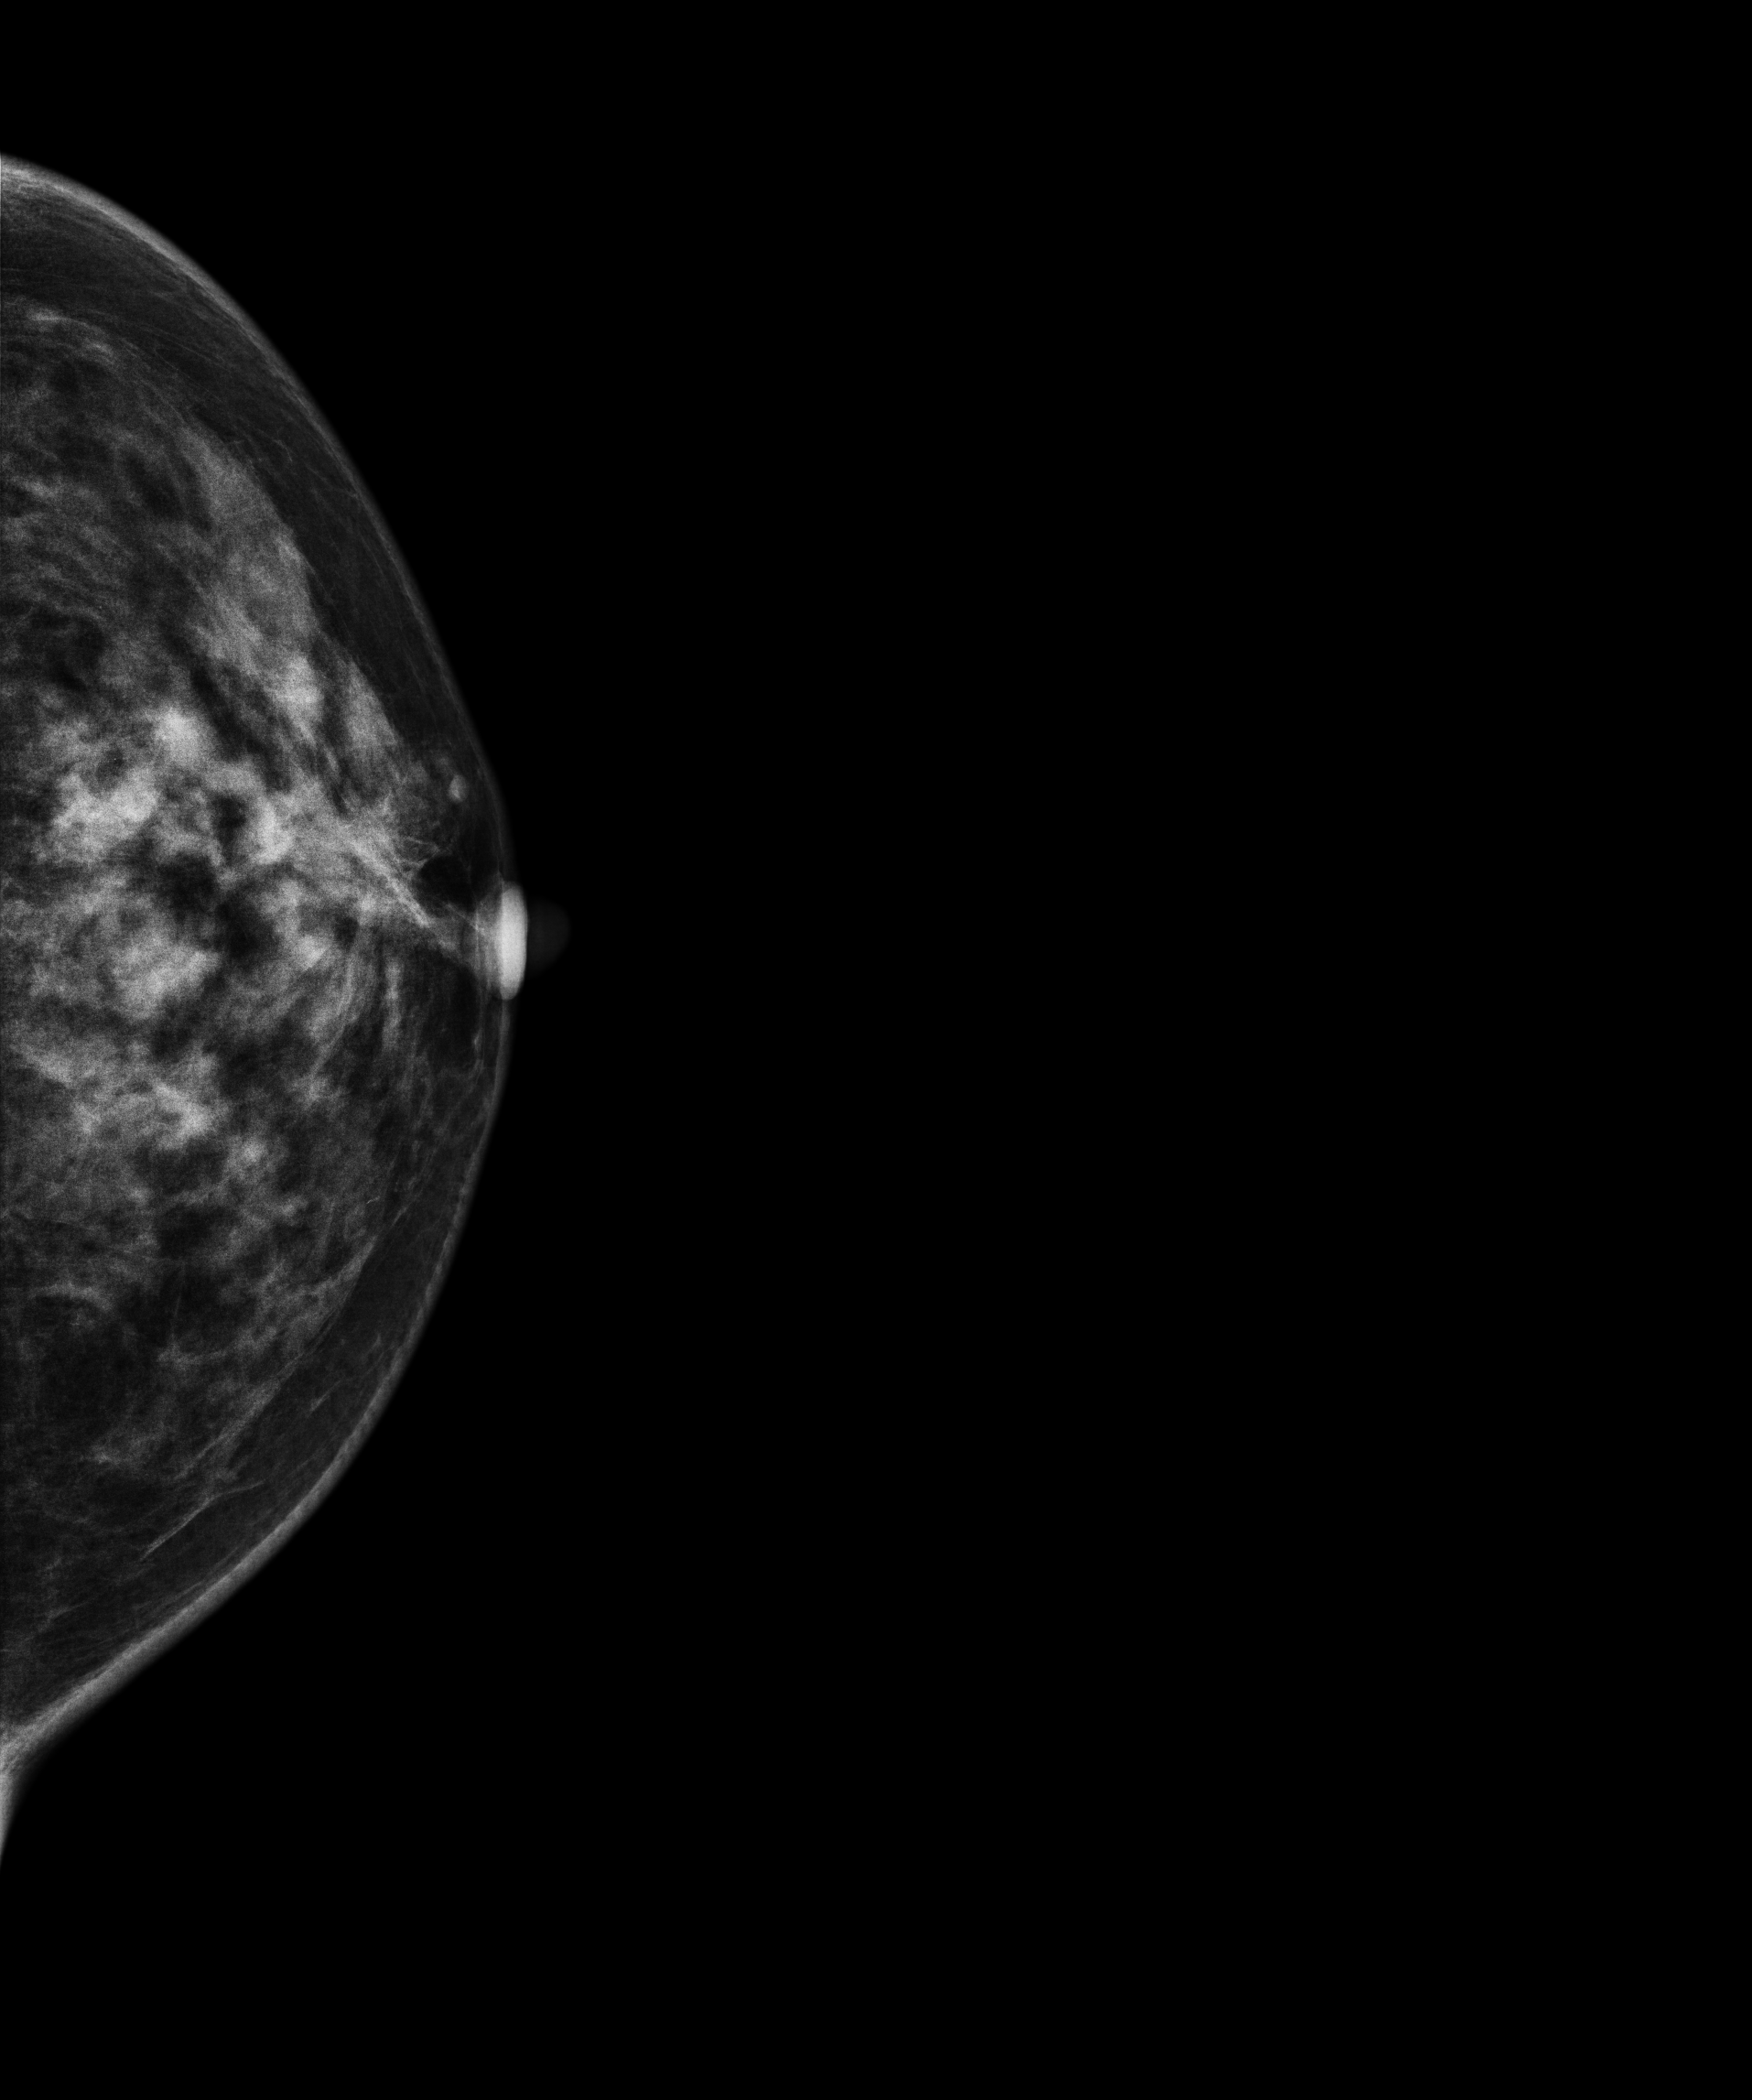
Digital mammography. Left breast, CC projection. 58-year-old patient.
This breast has a mass, biopsy-confirmed malignant. Molecular subtype: luminal B.